CC mammogram of the left breast. 36 y/o patient.
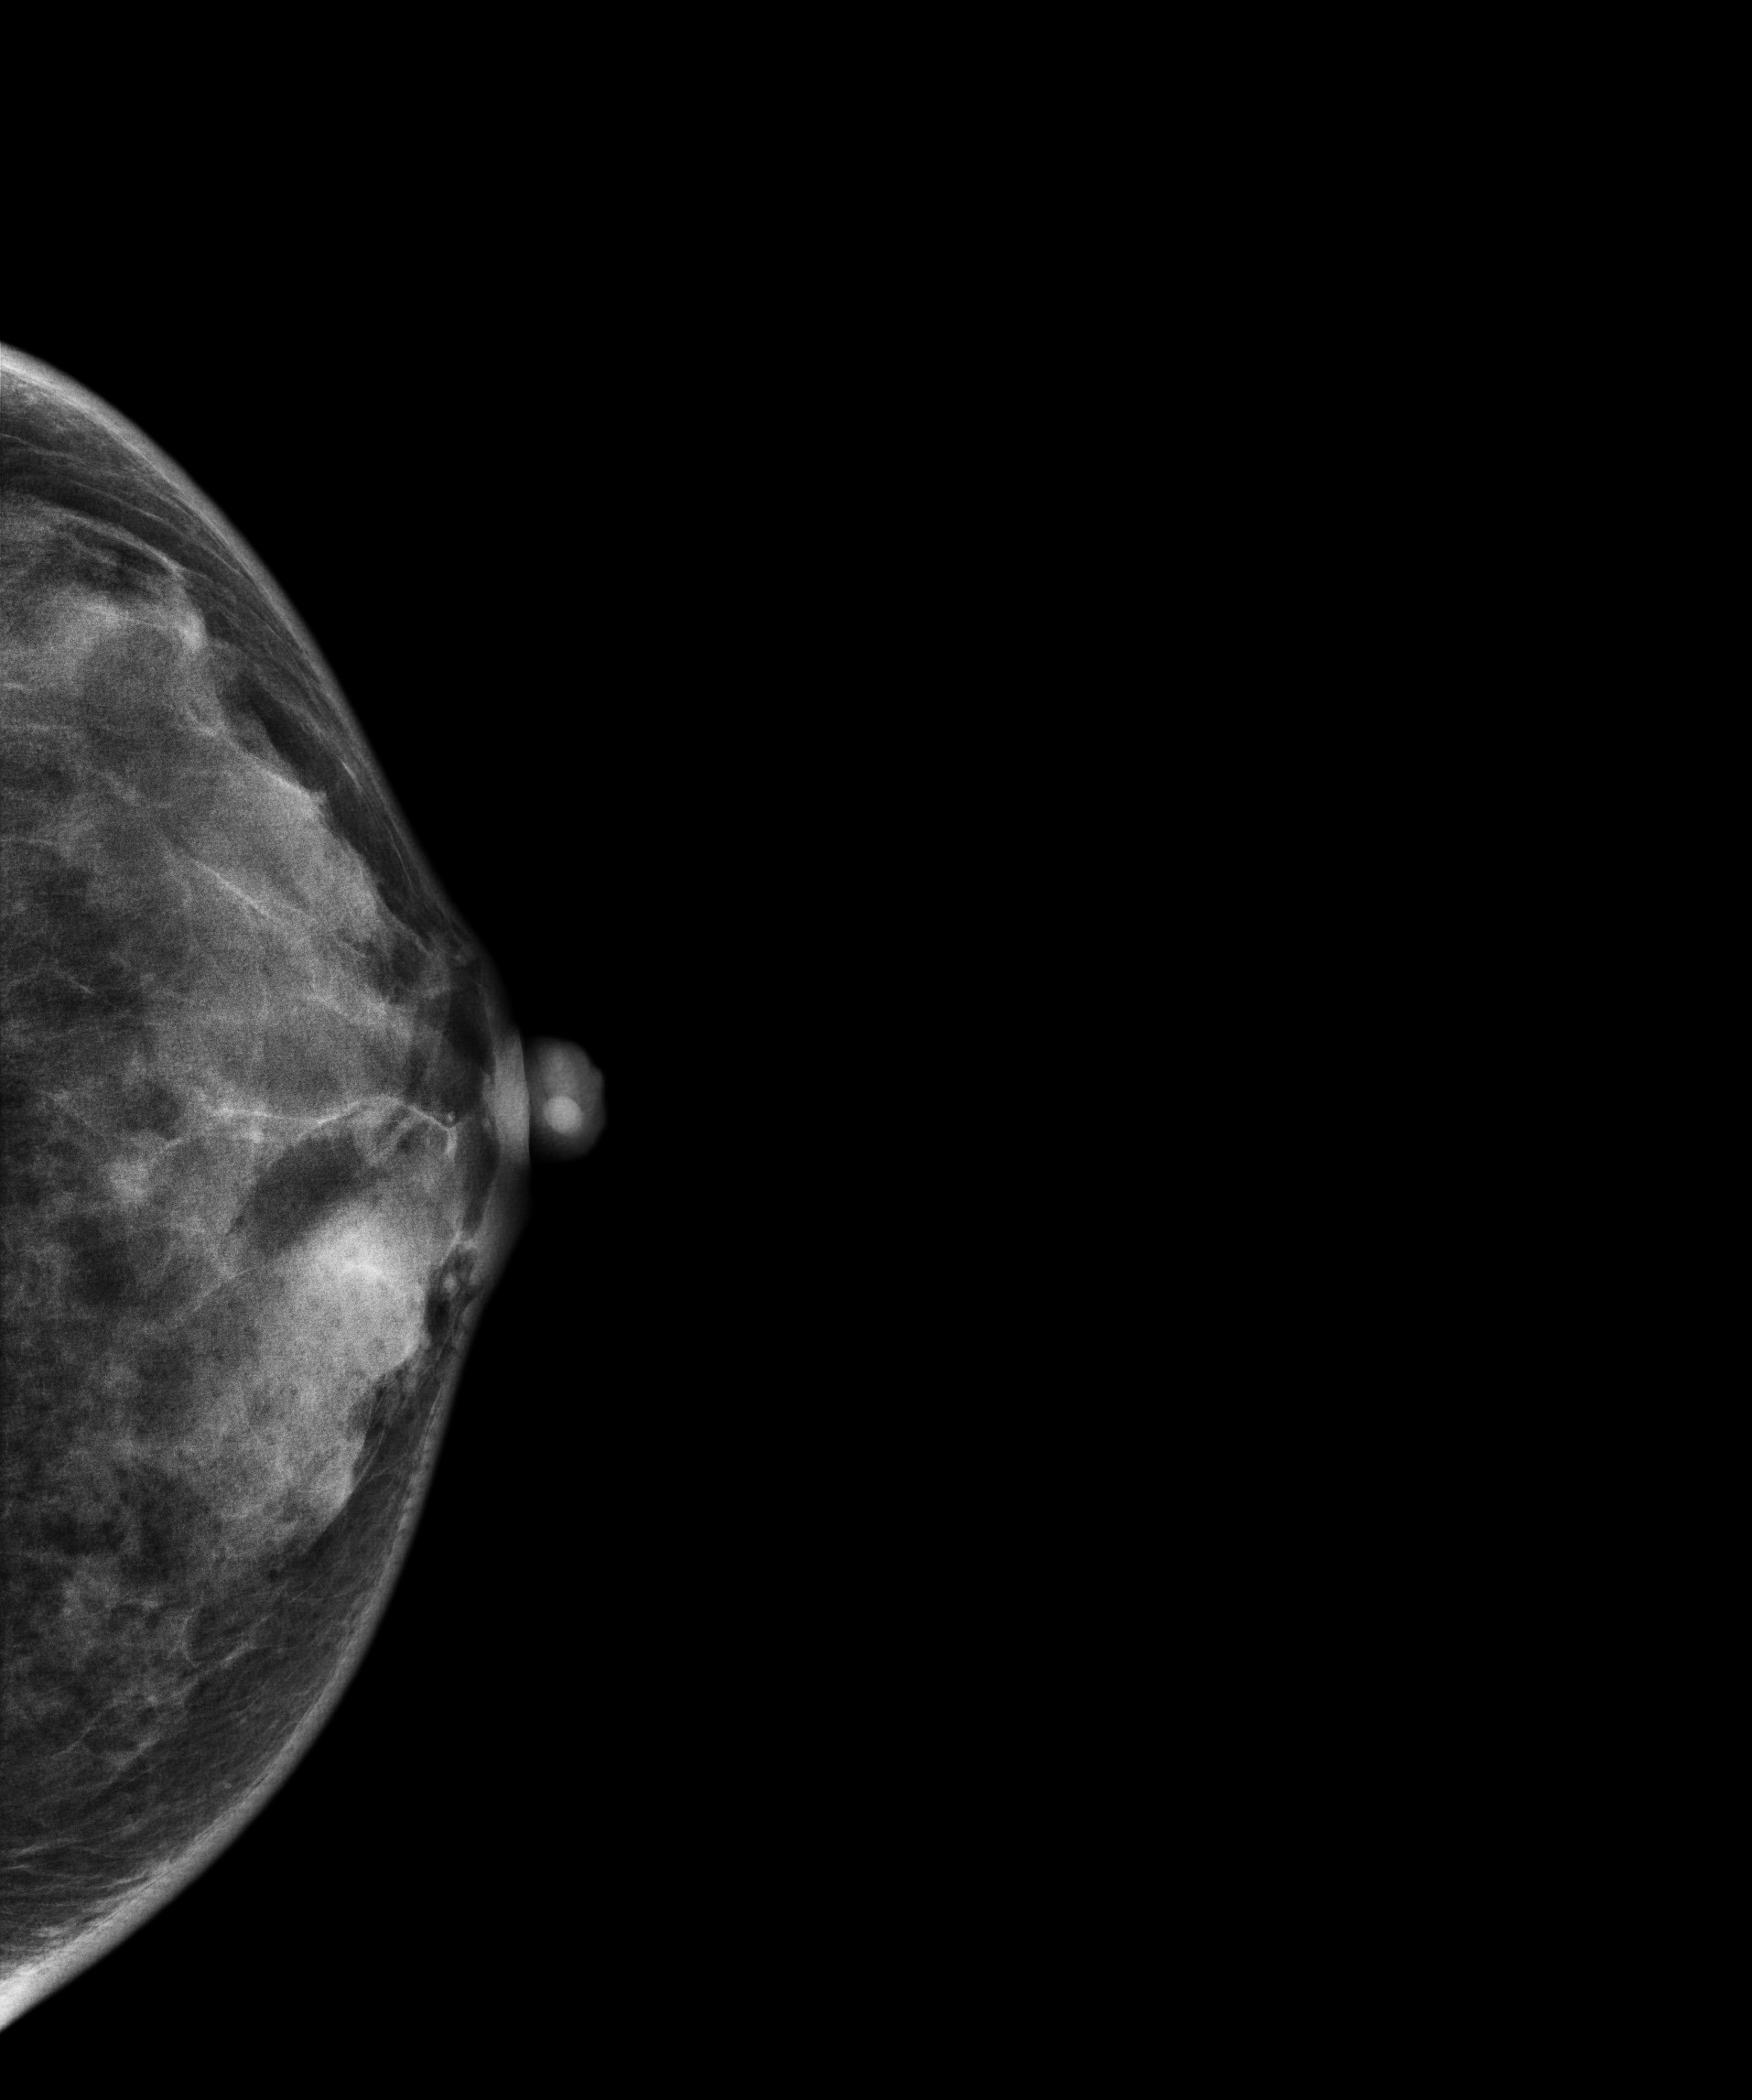
This breast has a mass, histologically confirmed benign.